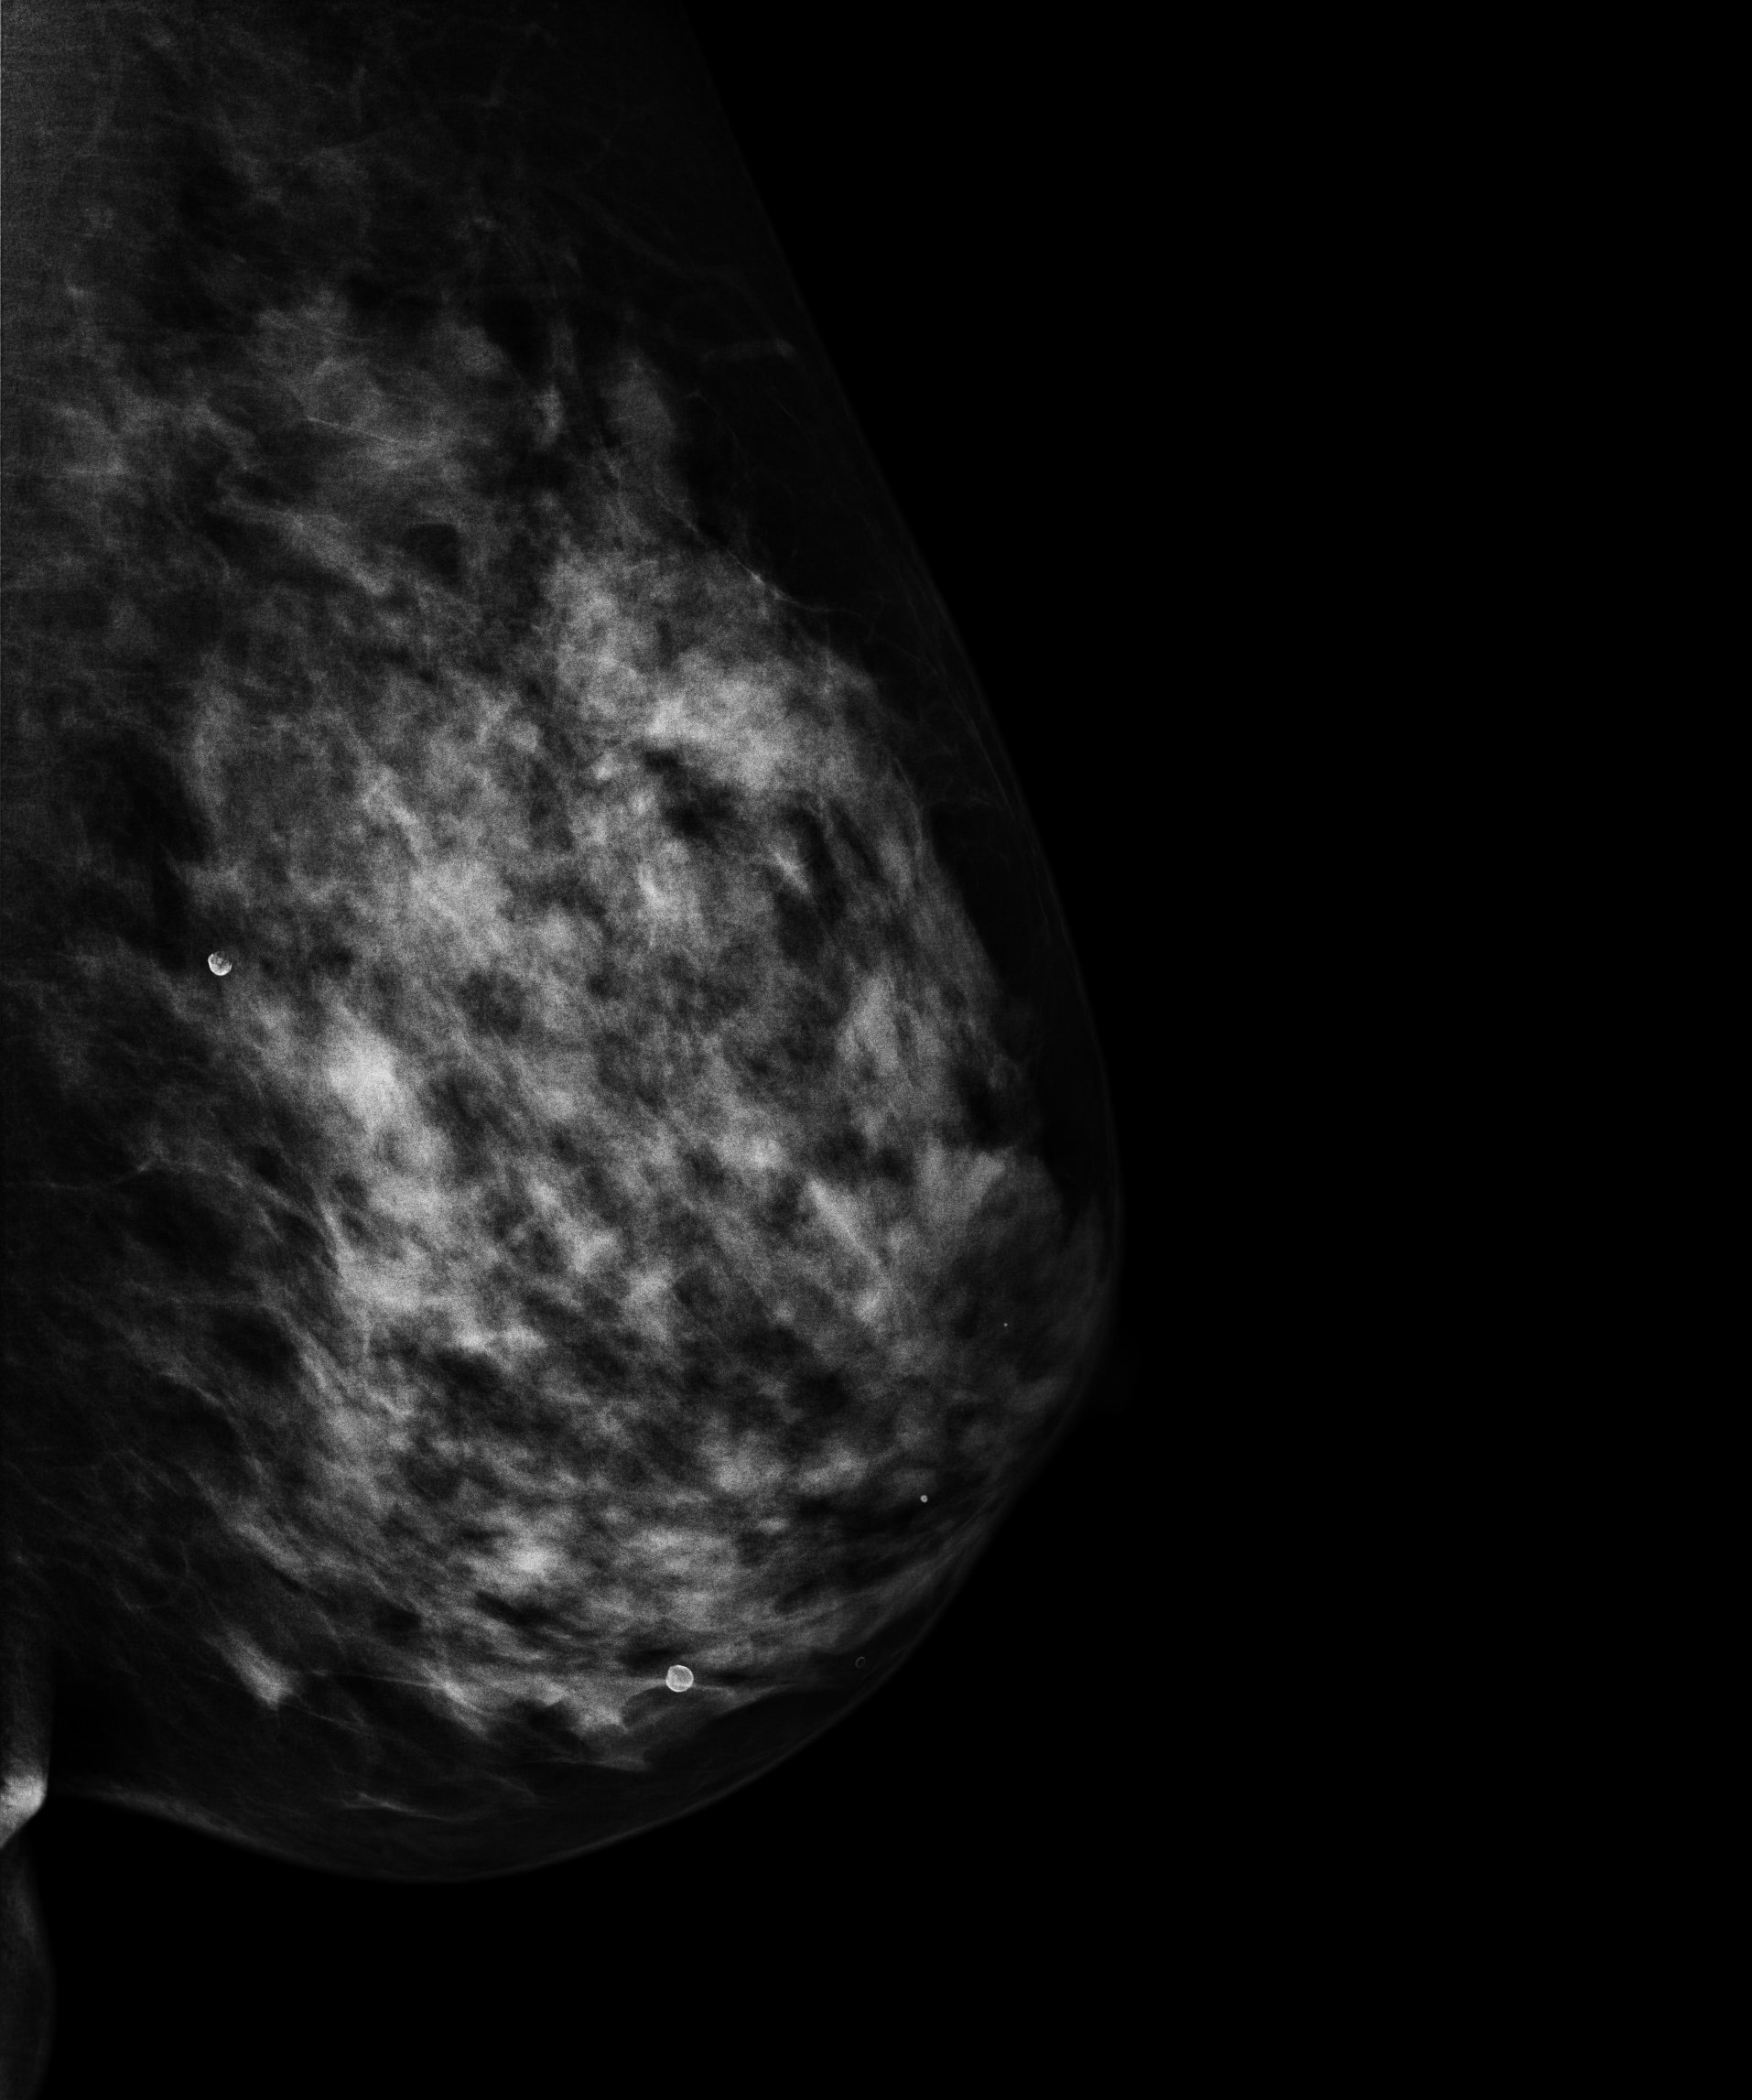
Mammogram, left breast, MLO view. 59-year-old patient.
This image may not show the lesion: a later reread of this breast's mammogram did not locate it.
This breast has calcifications, pathology-confirmed benign.